Digital mammography. Right breast, medio-lateral oblique projection. 60-year-old patient.
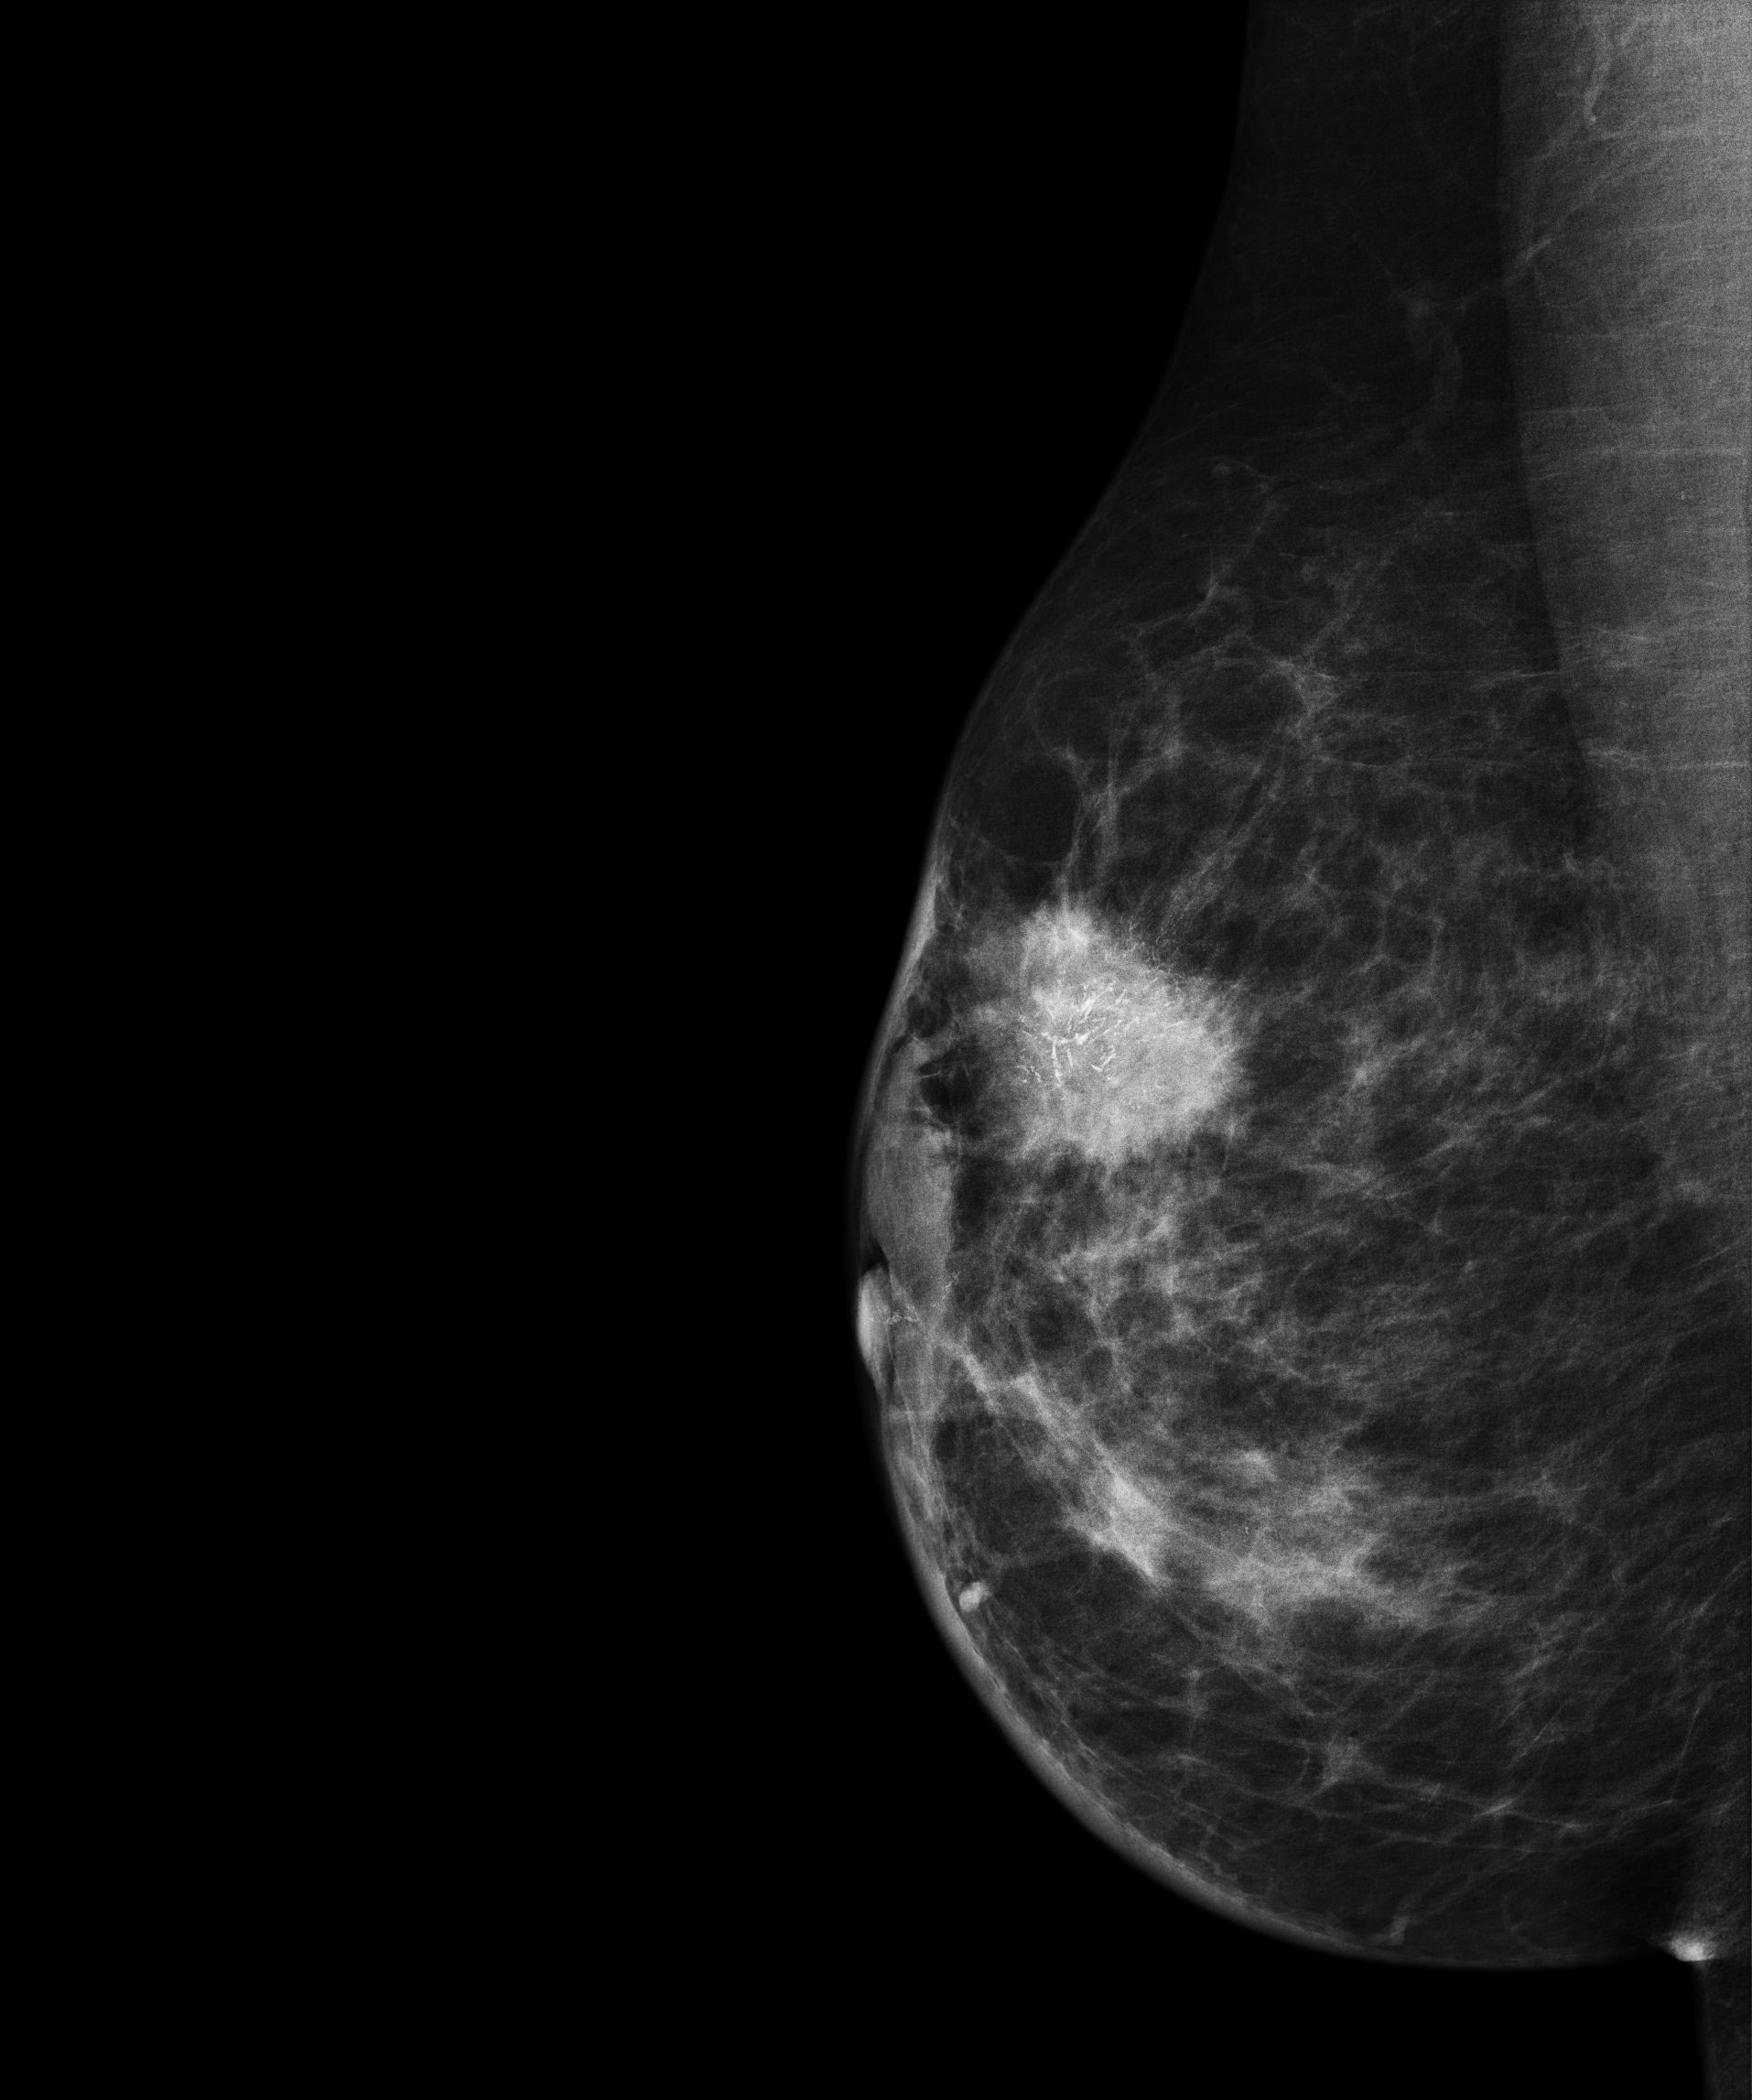
This breast has a mass and calcifications, pathology-confirmed malignant. Molecular subtype: HER2-enriched.